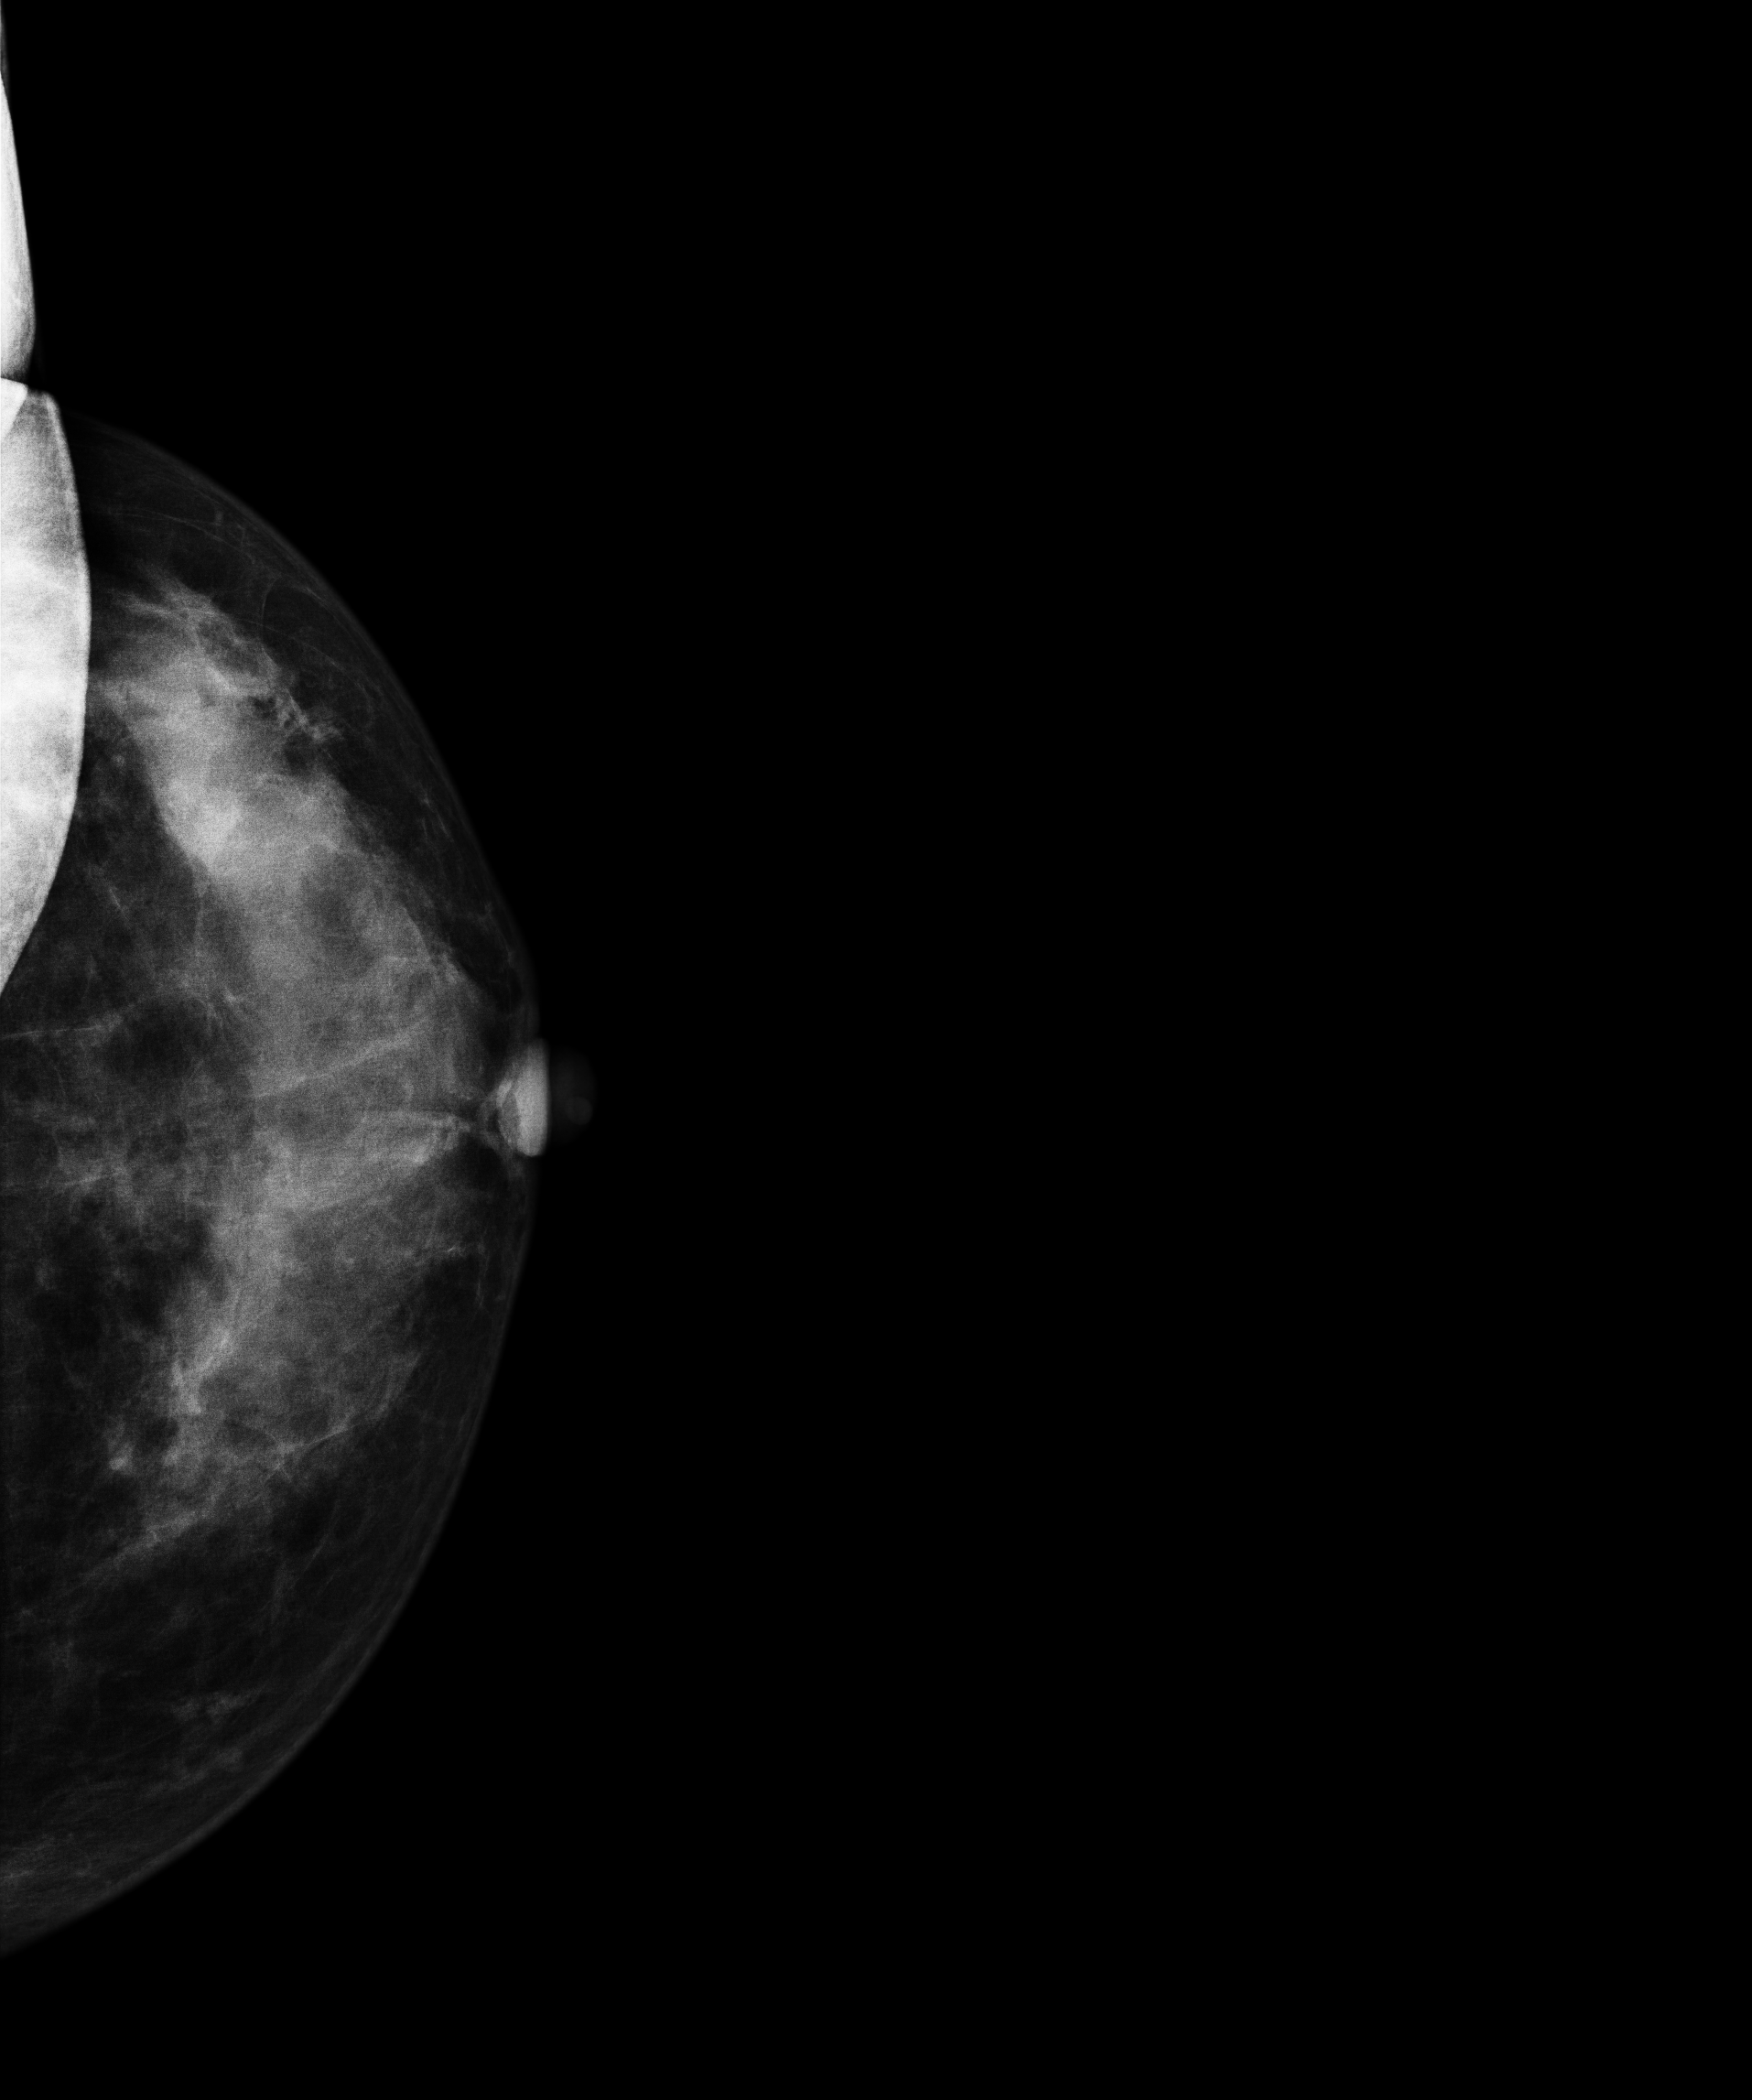
Left-breast mammogram, CC. 49-year-old patient.
This breast has a mass, histologically confirmed malignant. Molecular subtype: luminal B.